Mammogram, left breast, CC view. Patient age 37.
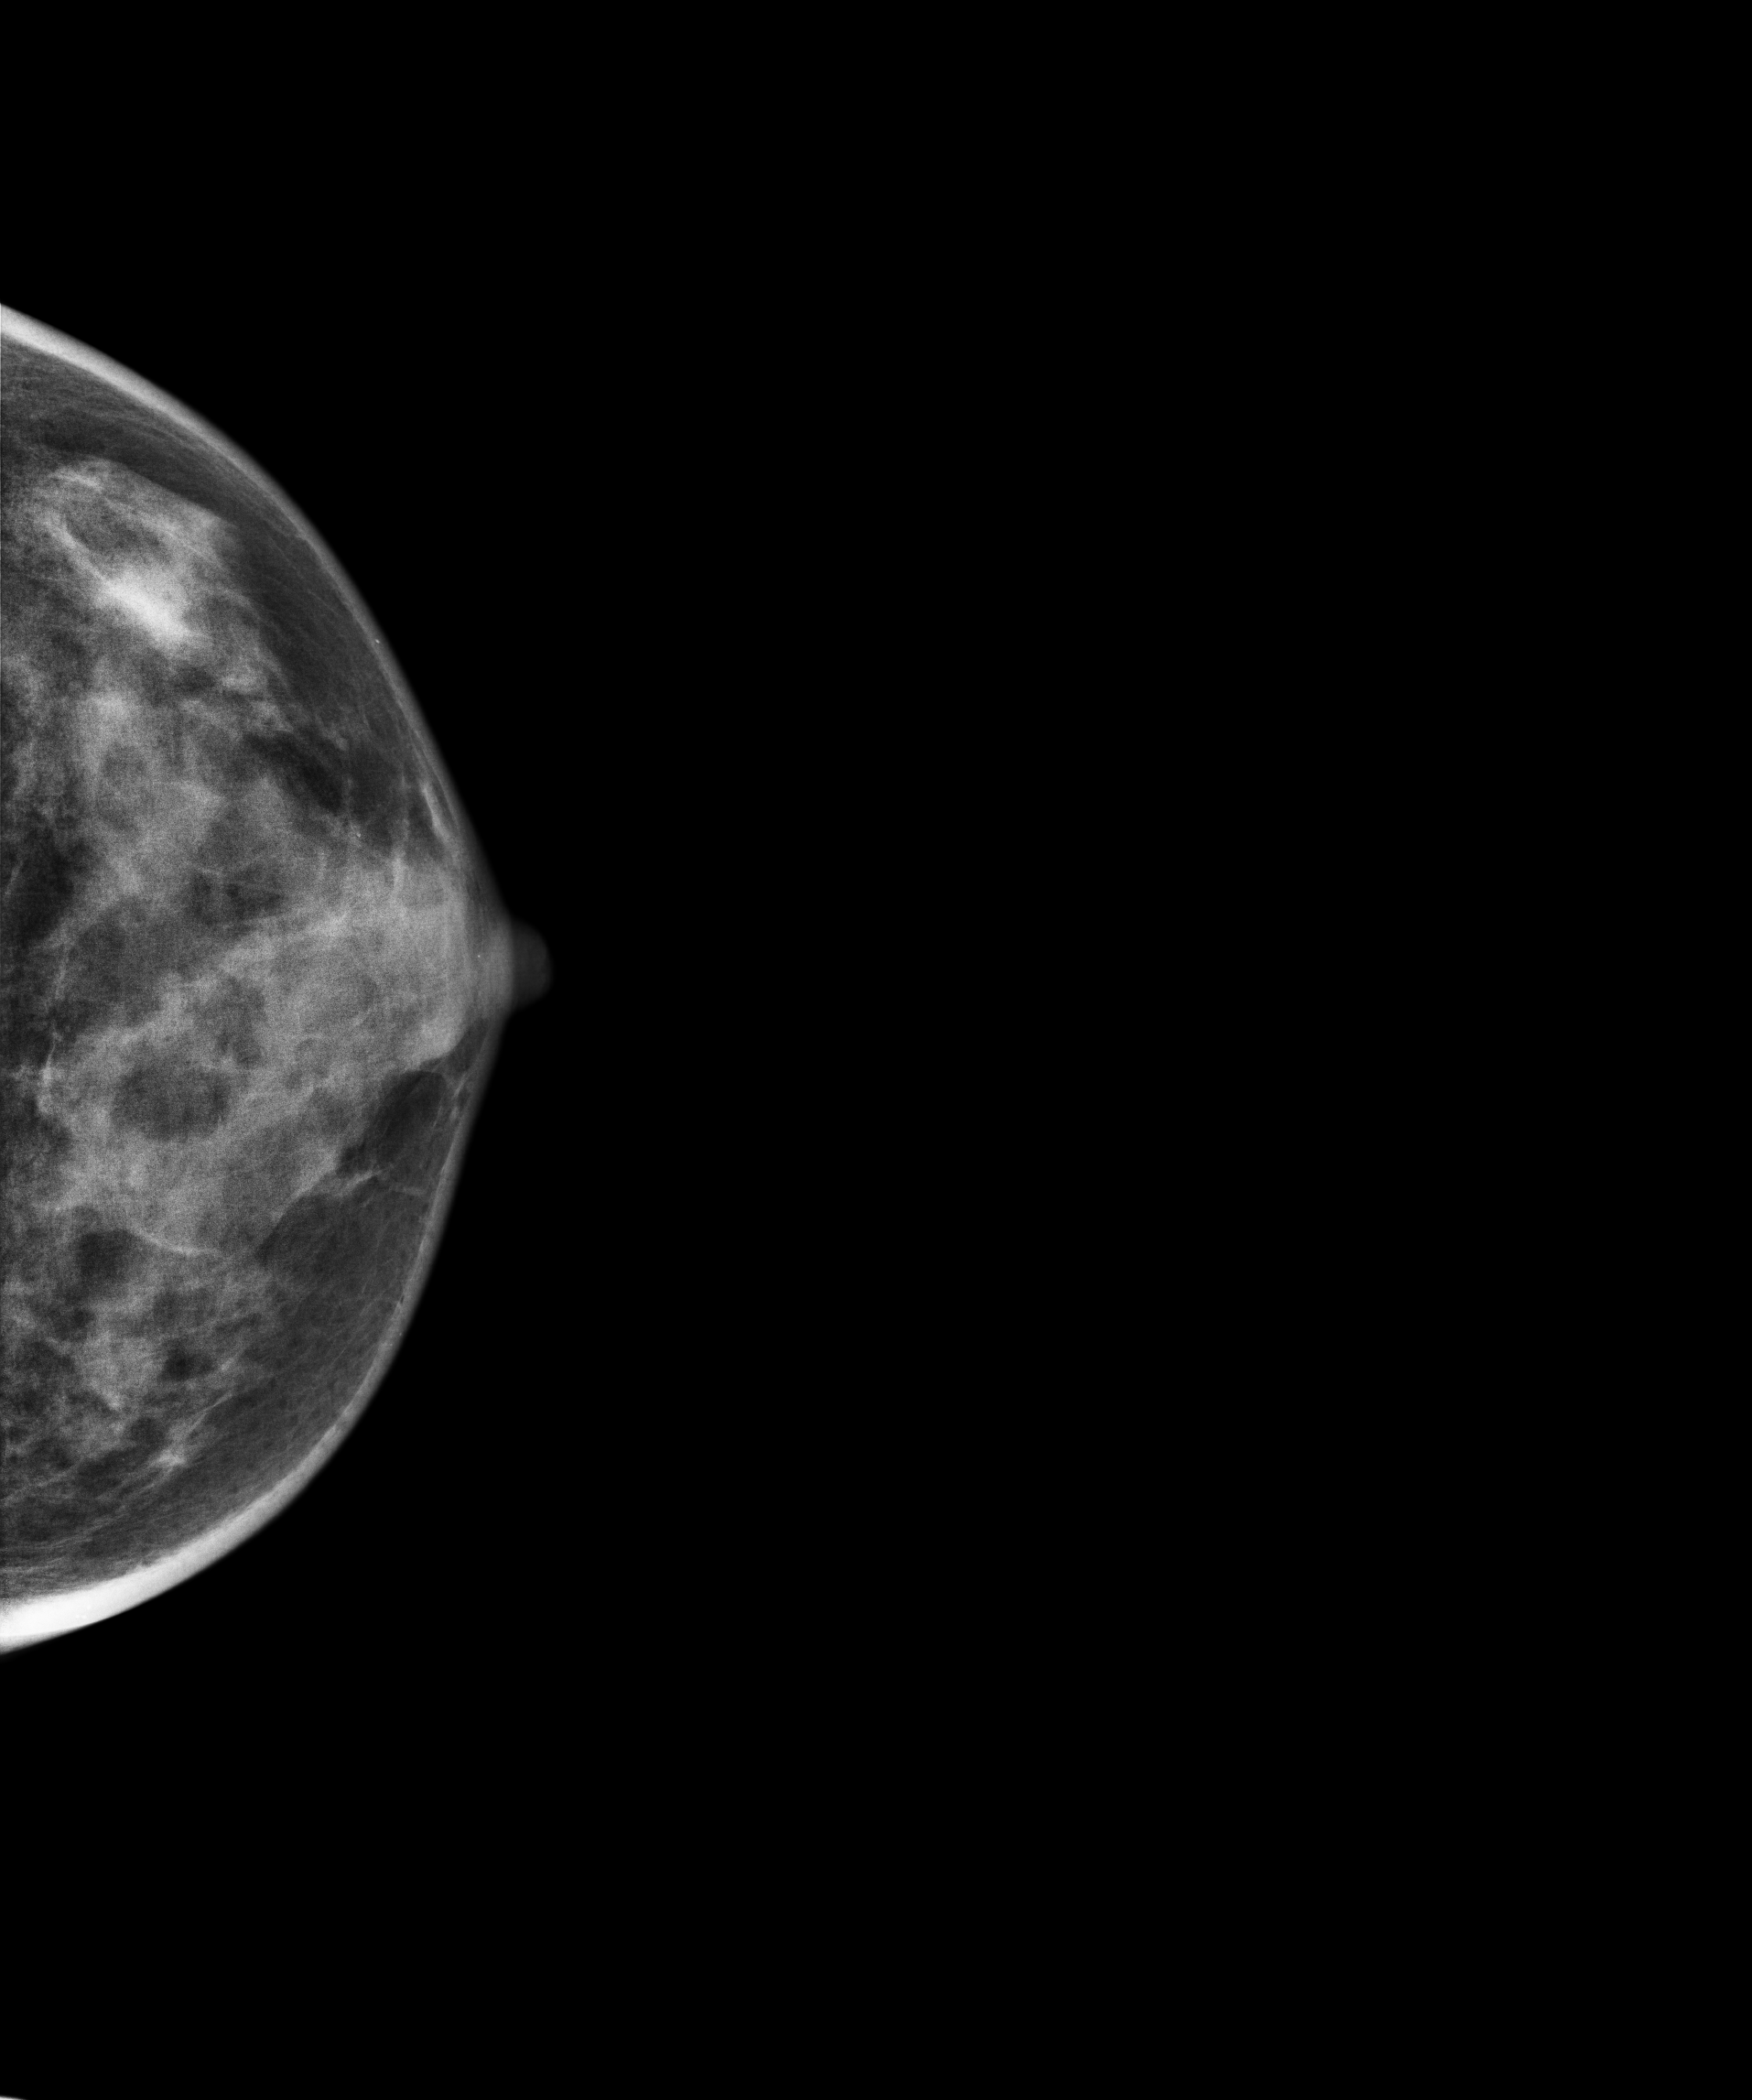
This breast has a mass, histologically confirmed malignant.